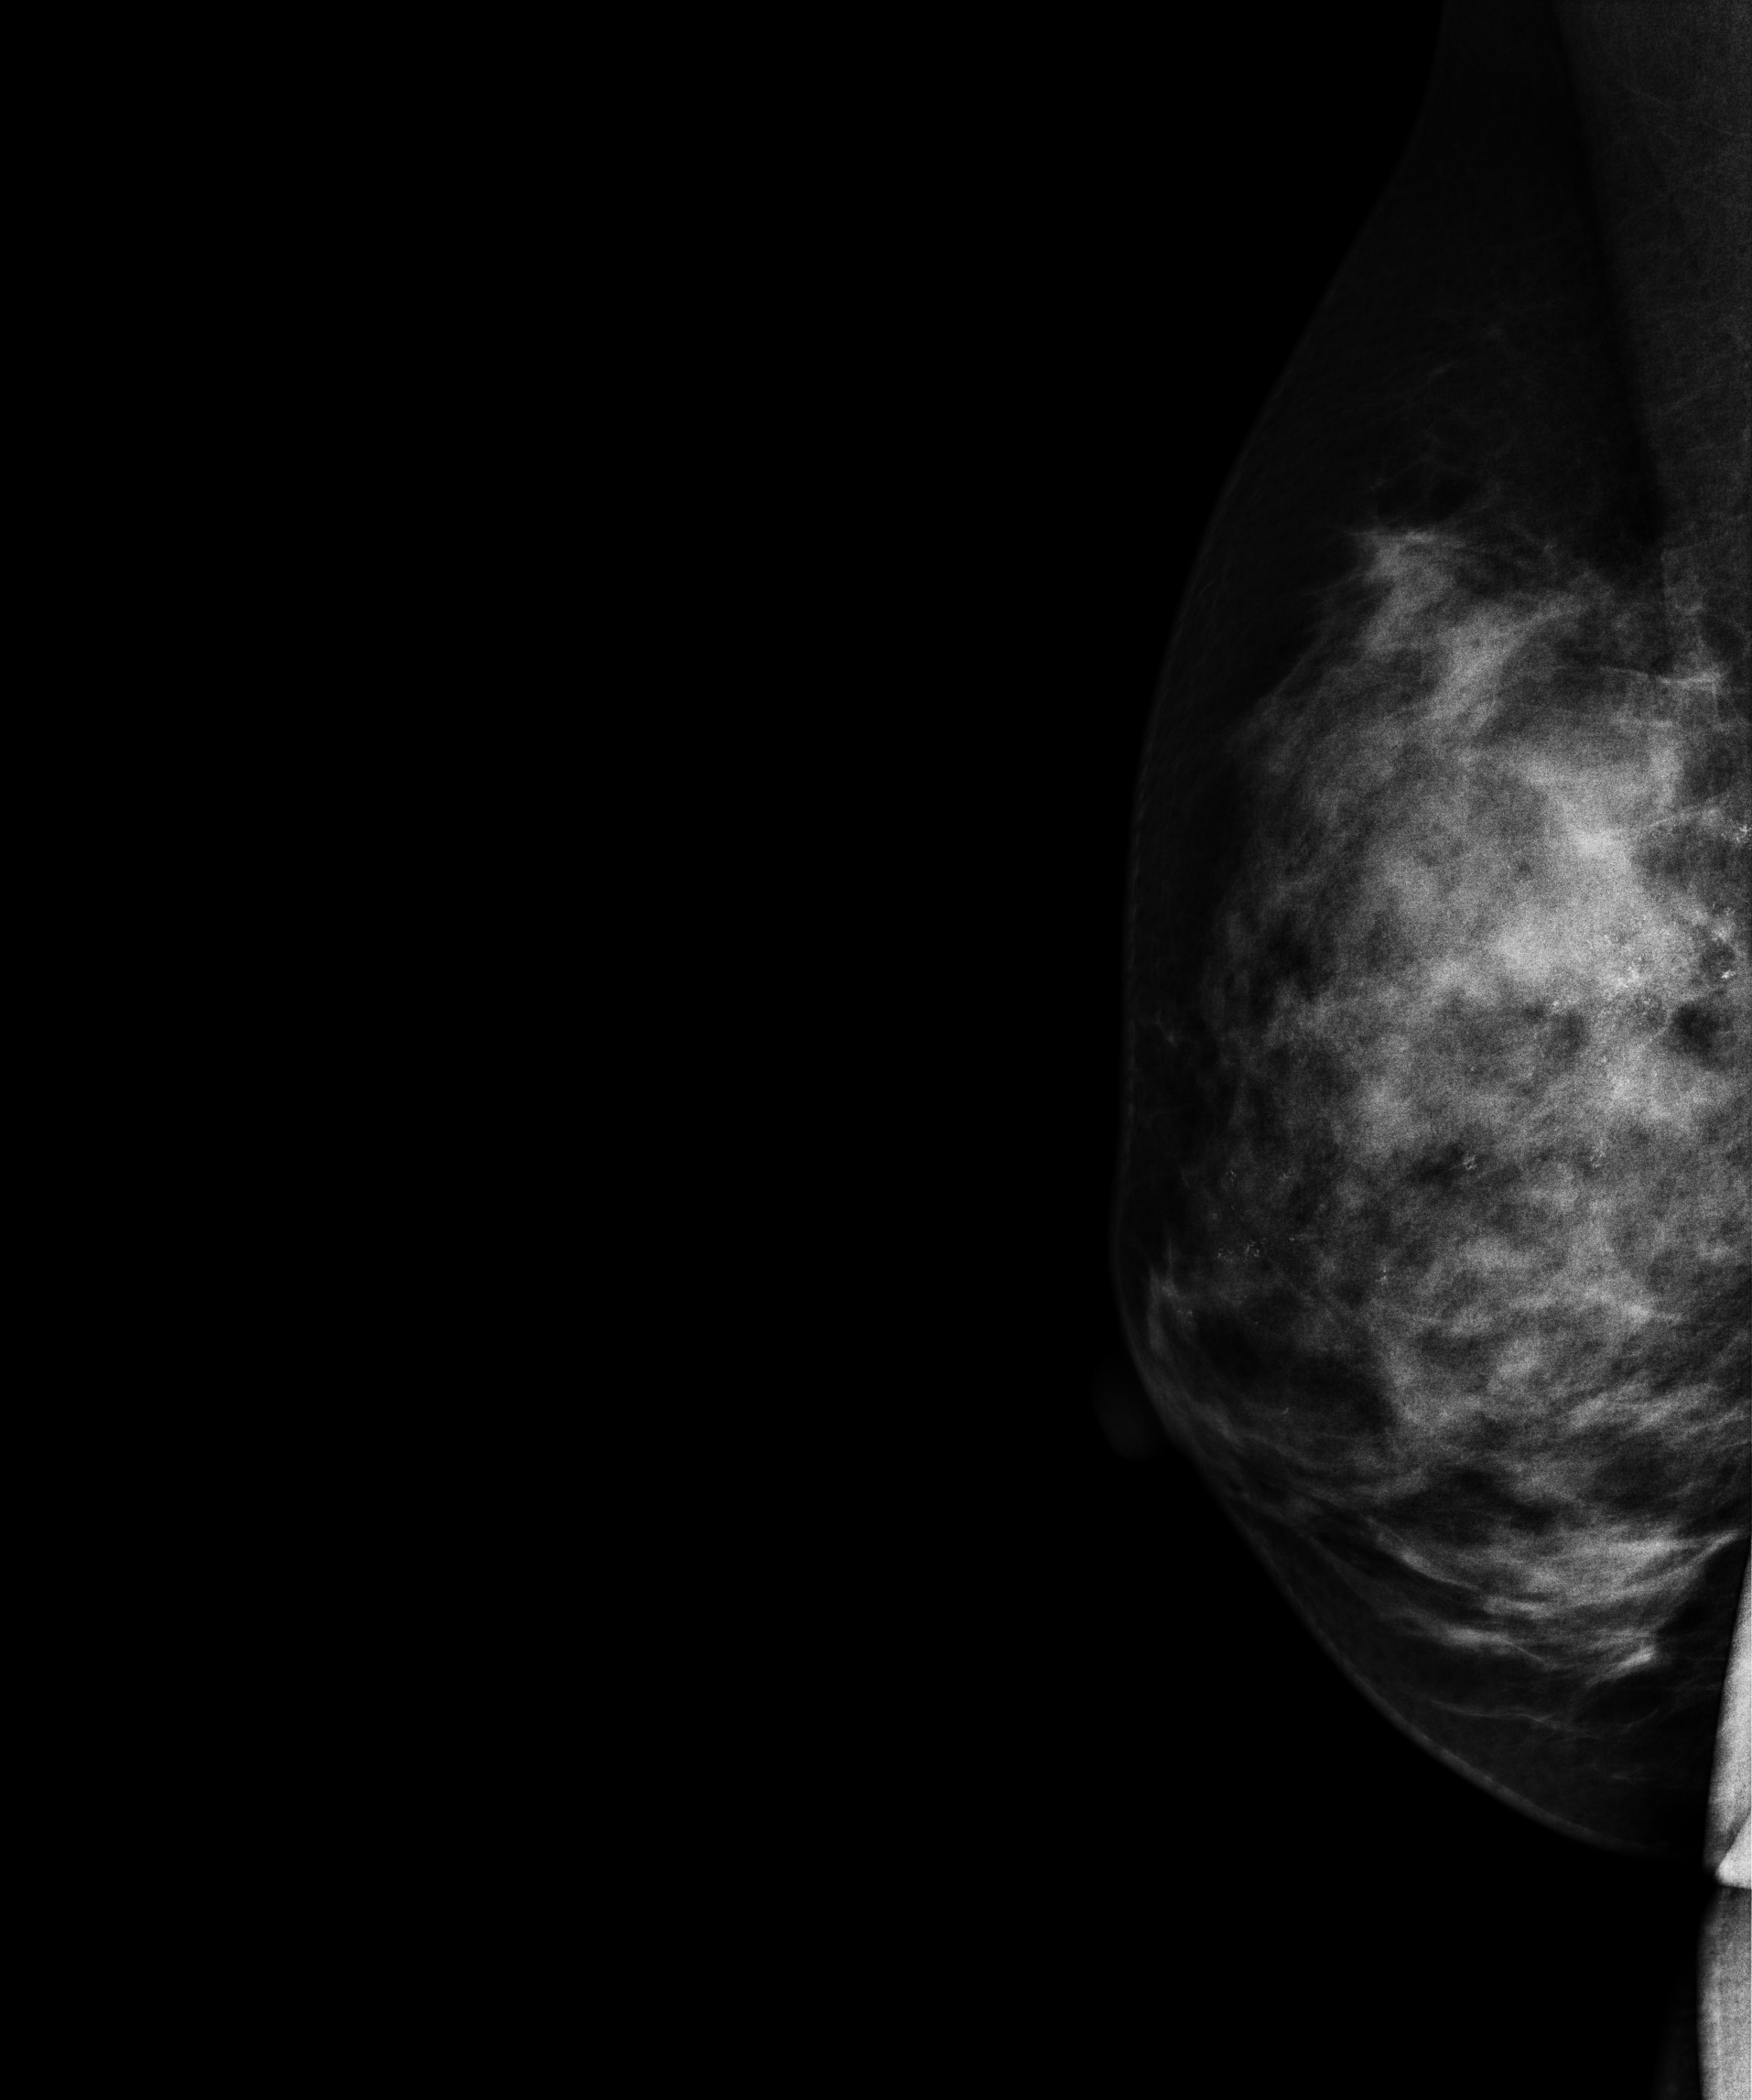
Mammogram, right breast, medio-lateral oblique view. Patient age 33.
This breast has calcifications, biopsy-proven malignant. Molecular subtype: HER2-enriched.